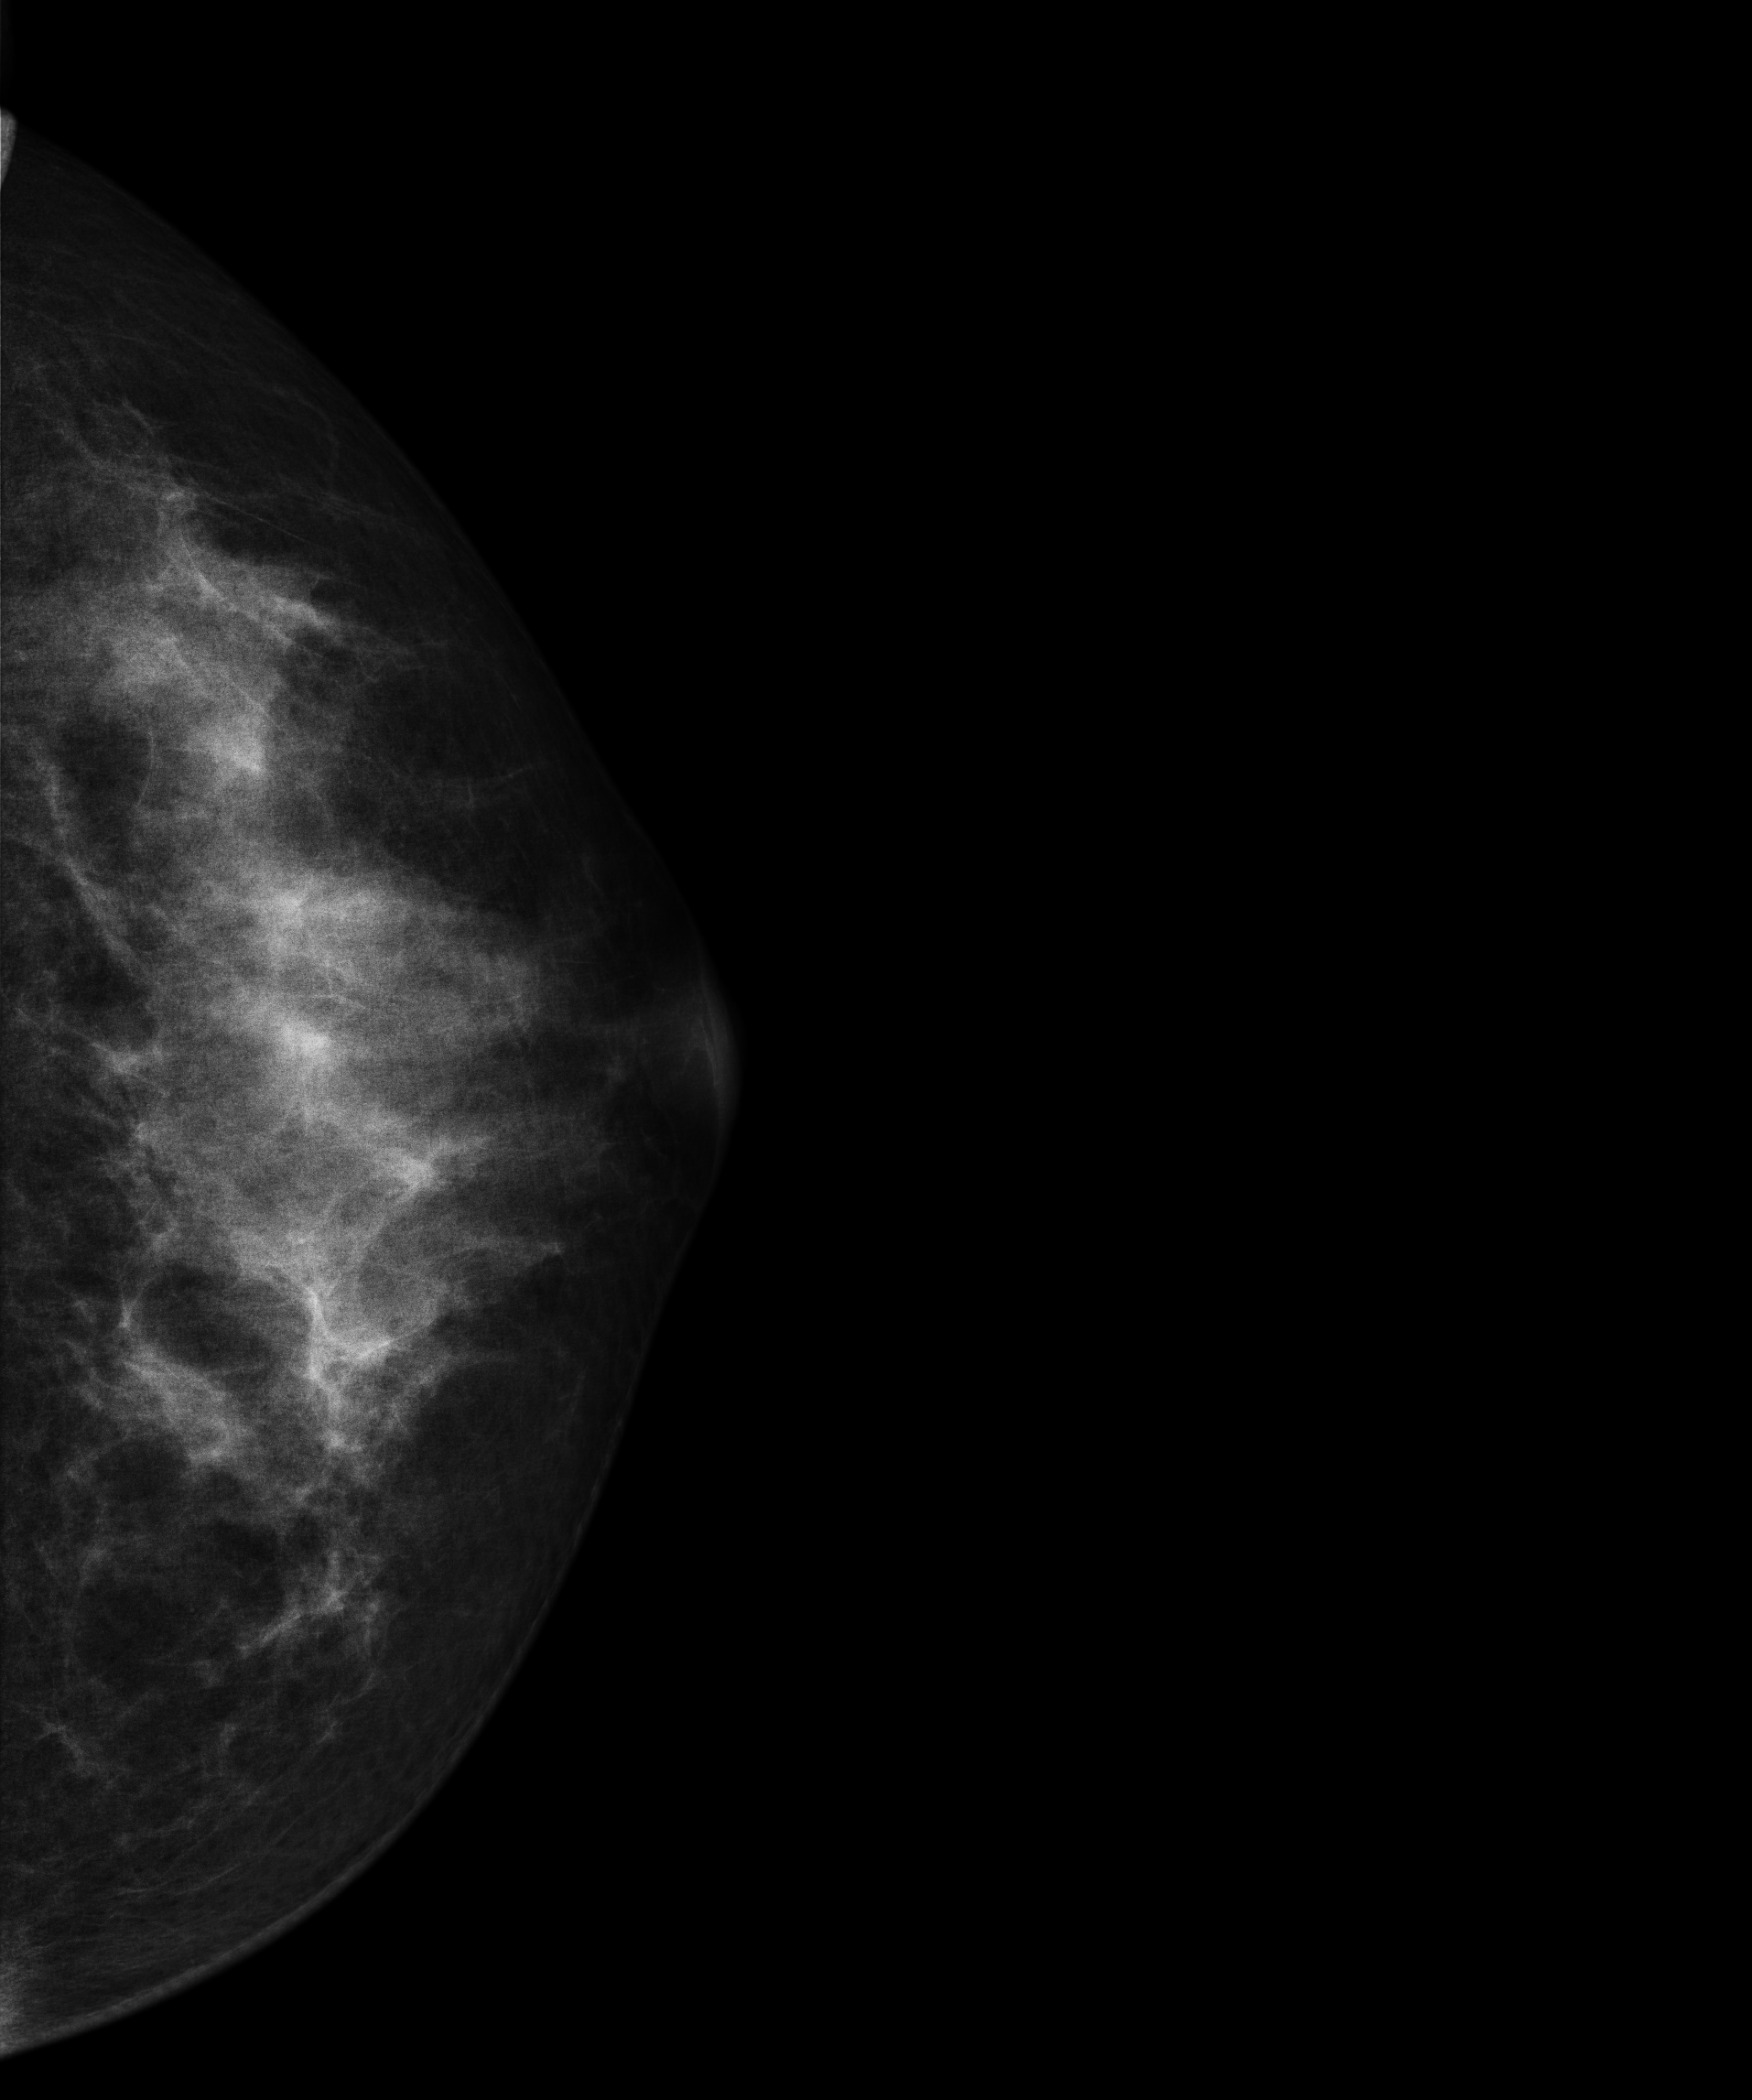
CC mammogram of the left breast. 47 y/o patient.
Contralateral breast — no documented abnormality on this side.